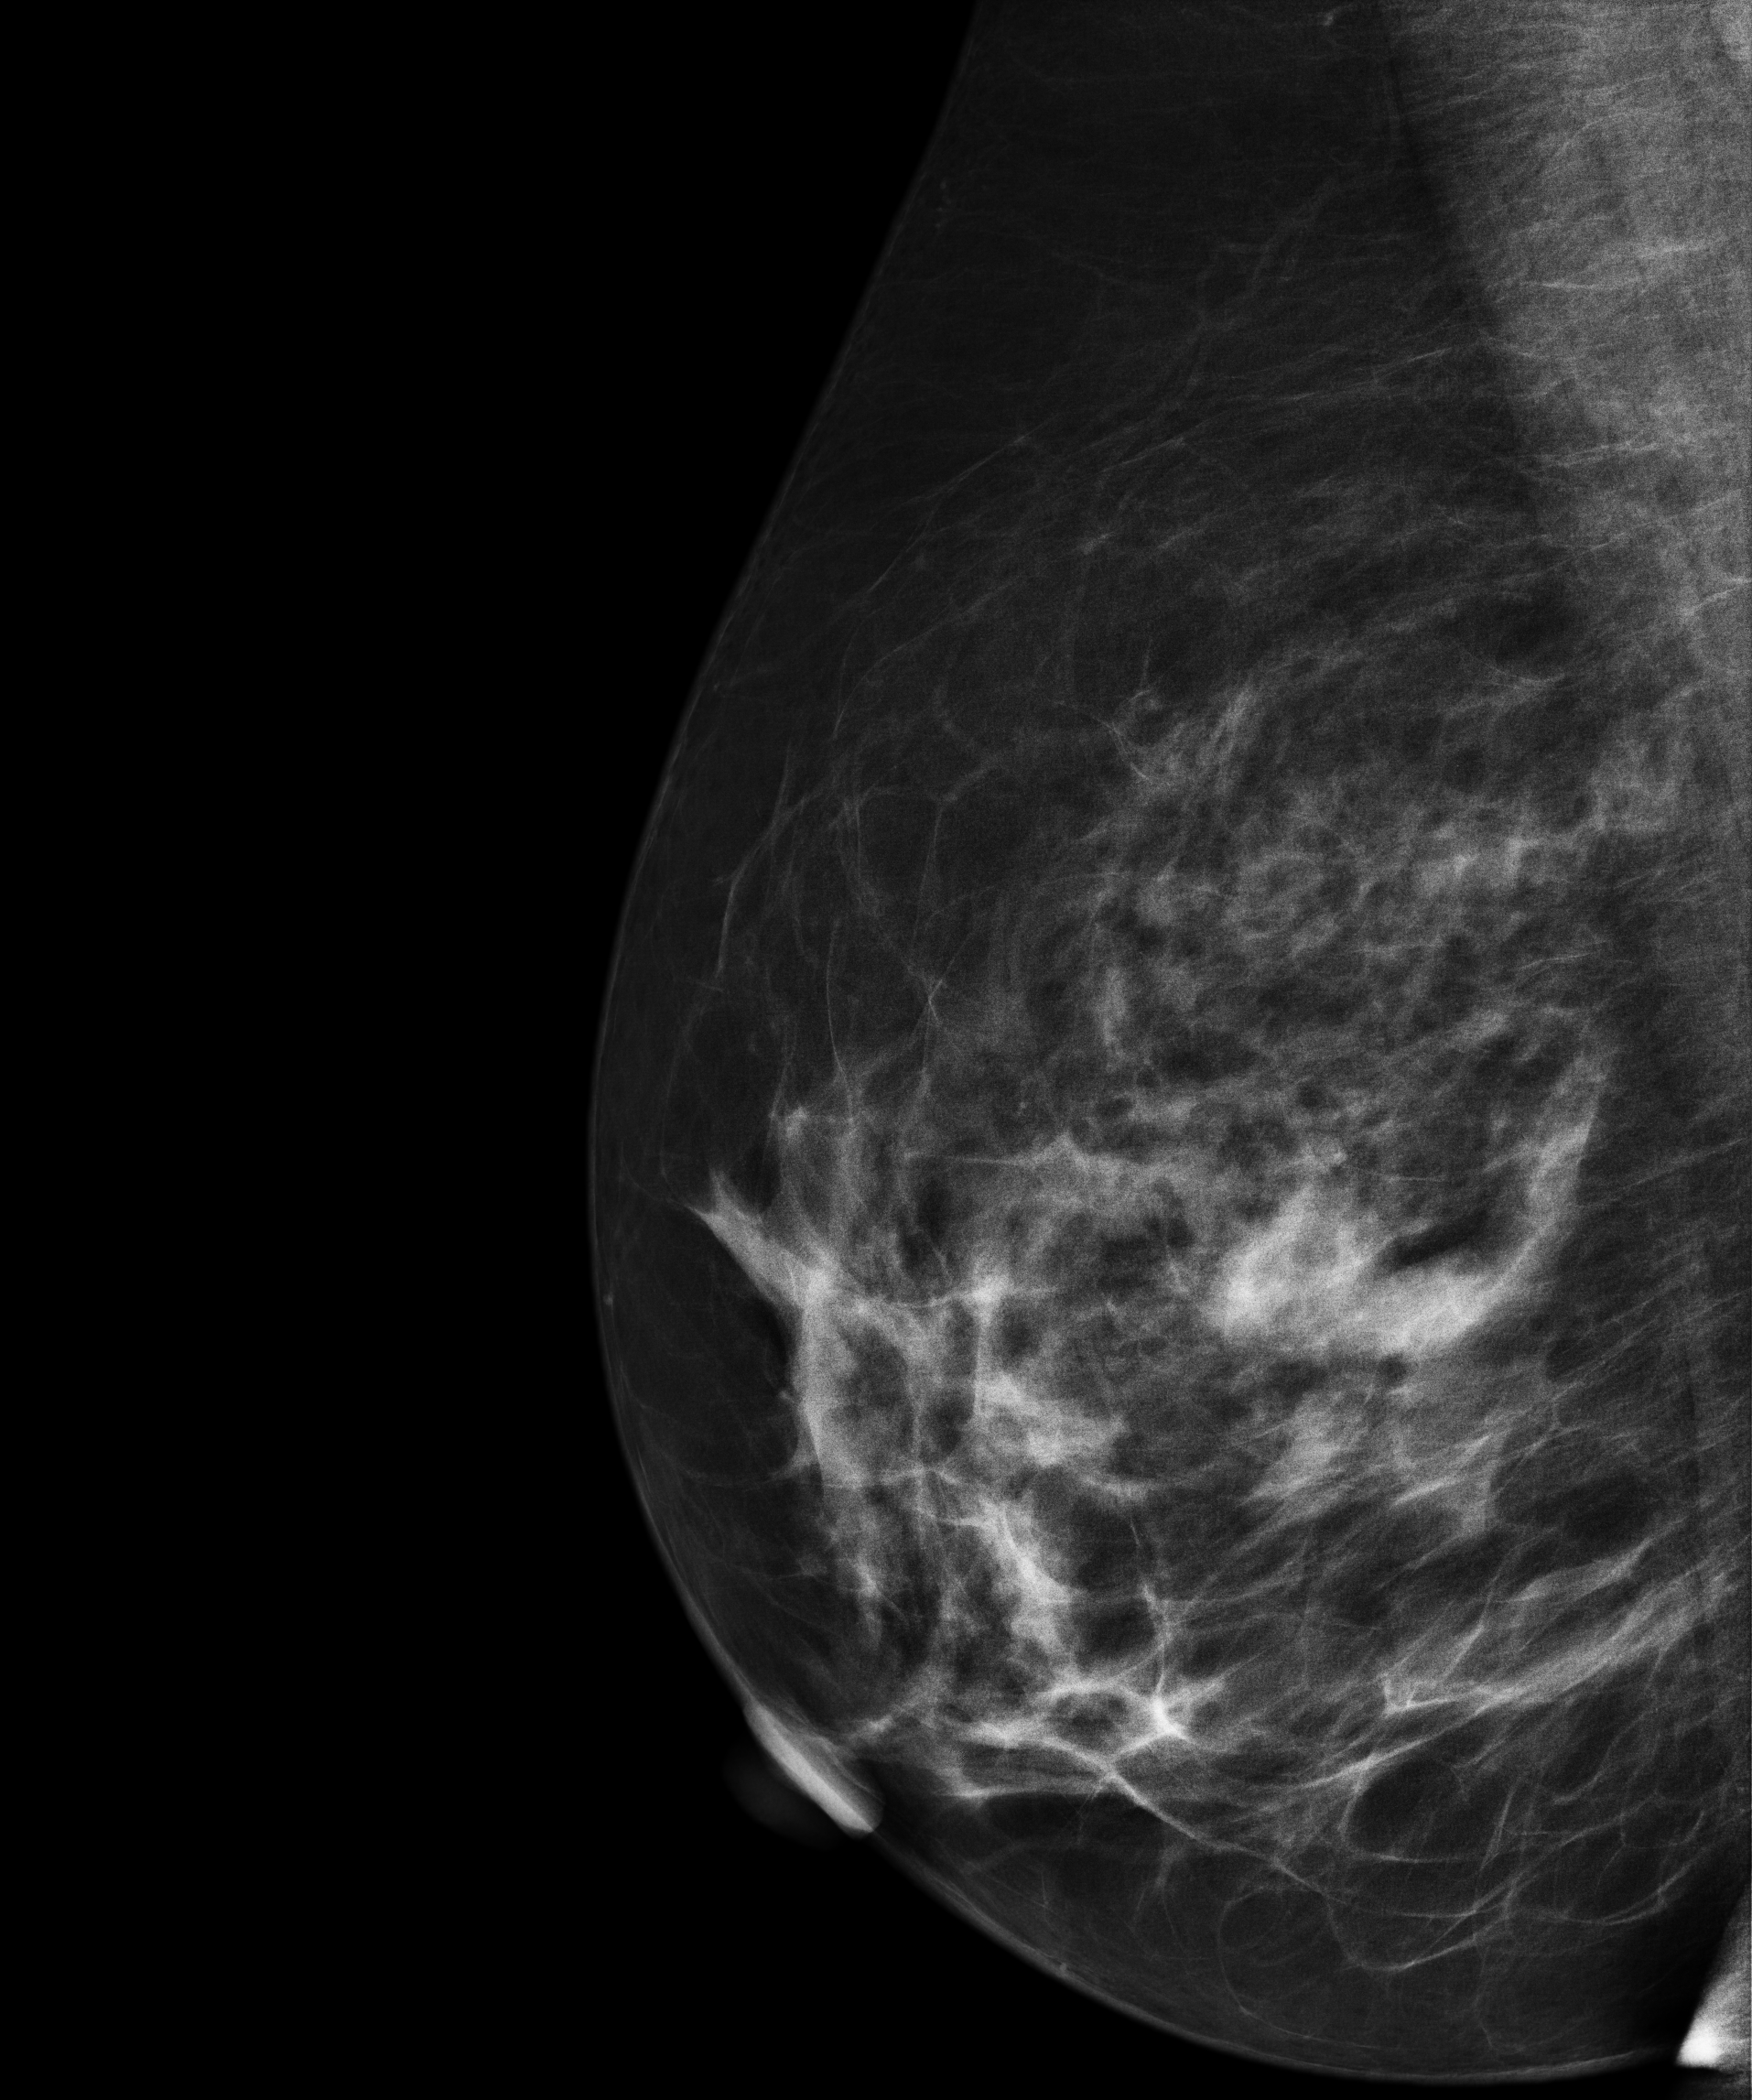
Right-breast mammogram, MLO. 53 y/o patient.
This breast has a mass, biopsy-proven malignant.